Left-breast mammogram, MLO. 56 y/o patient.
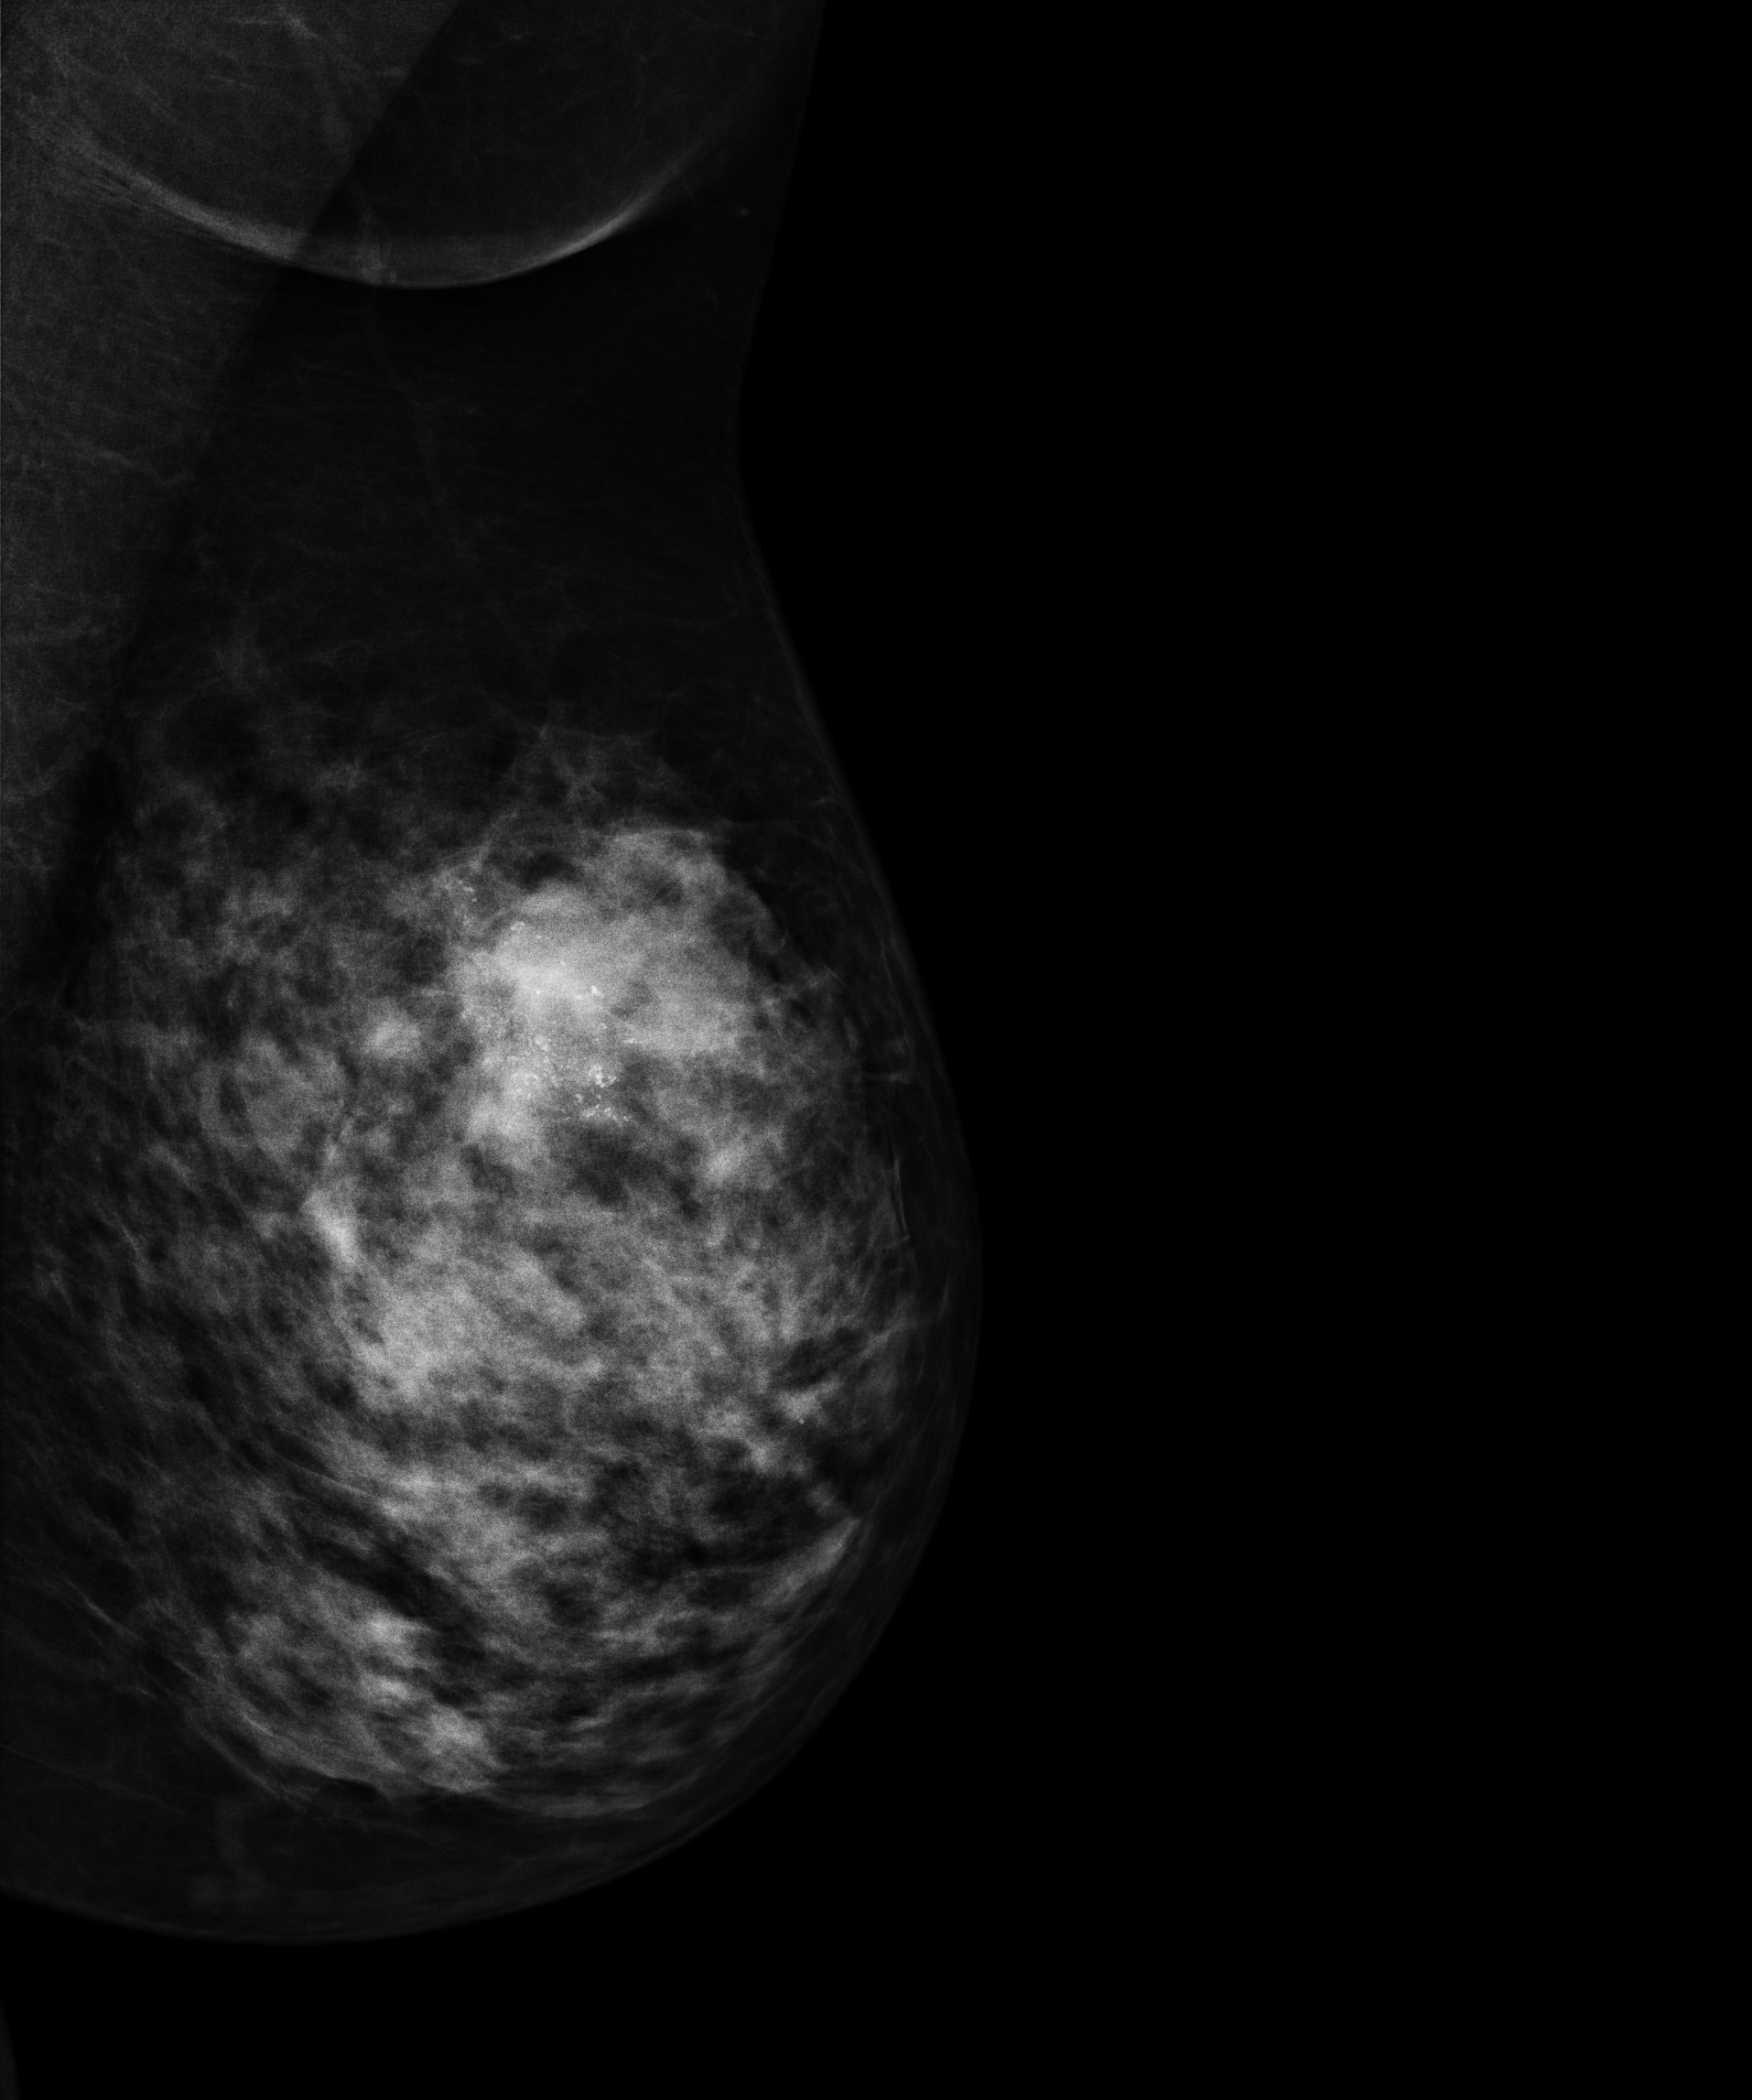
This breast has a mass and calcifications, histologically confirmed malignant. Molecular subtype: HER2-enriched.